Left-breast mammogram, cranio-caudal. 44 y/o patient.
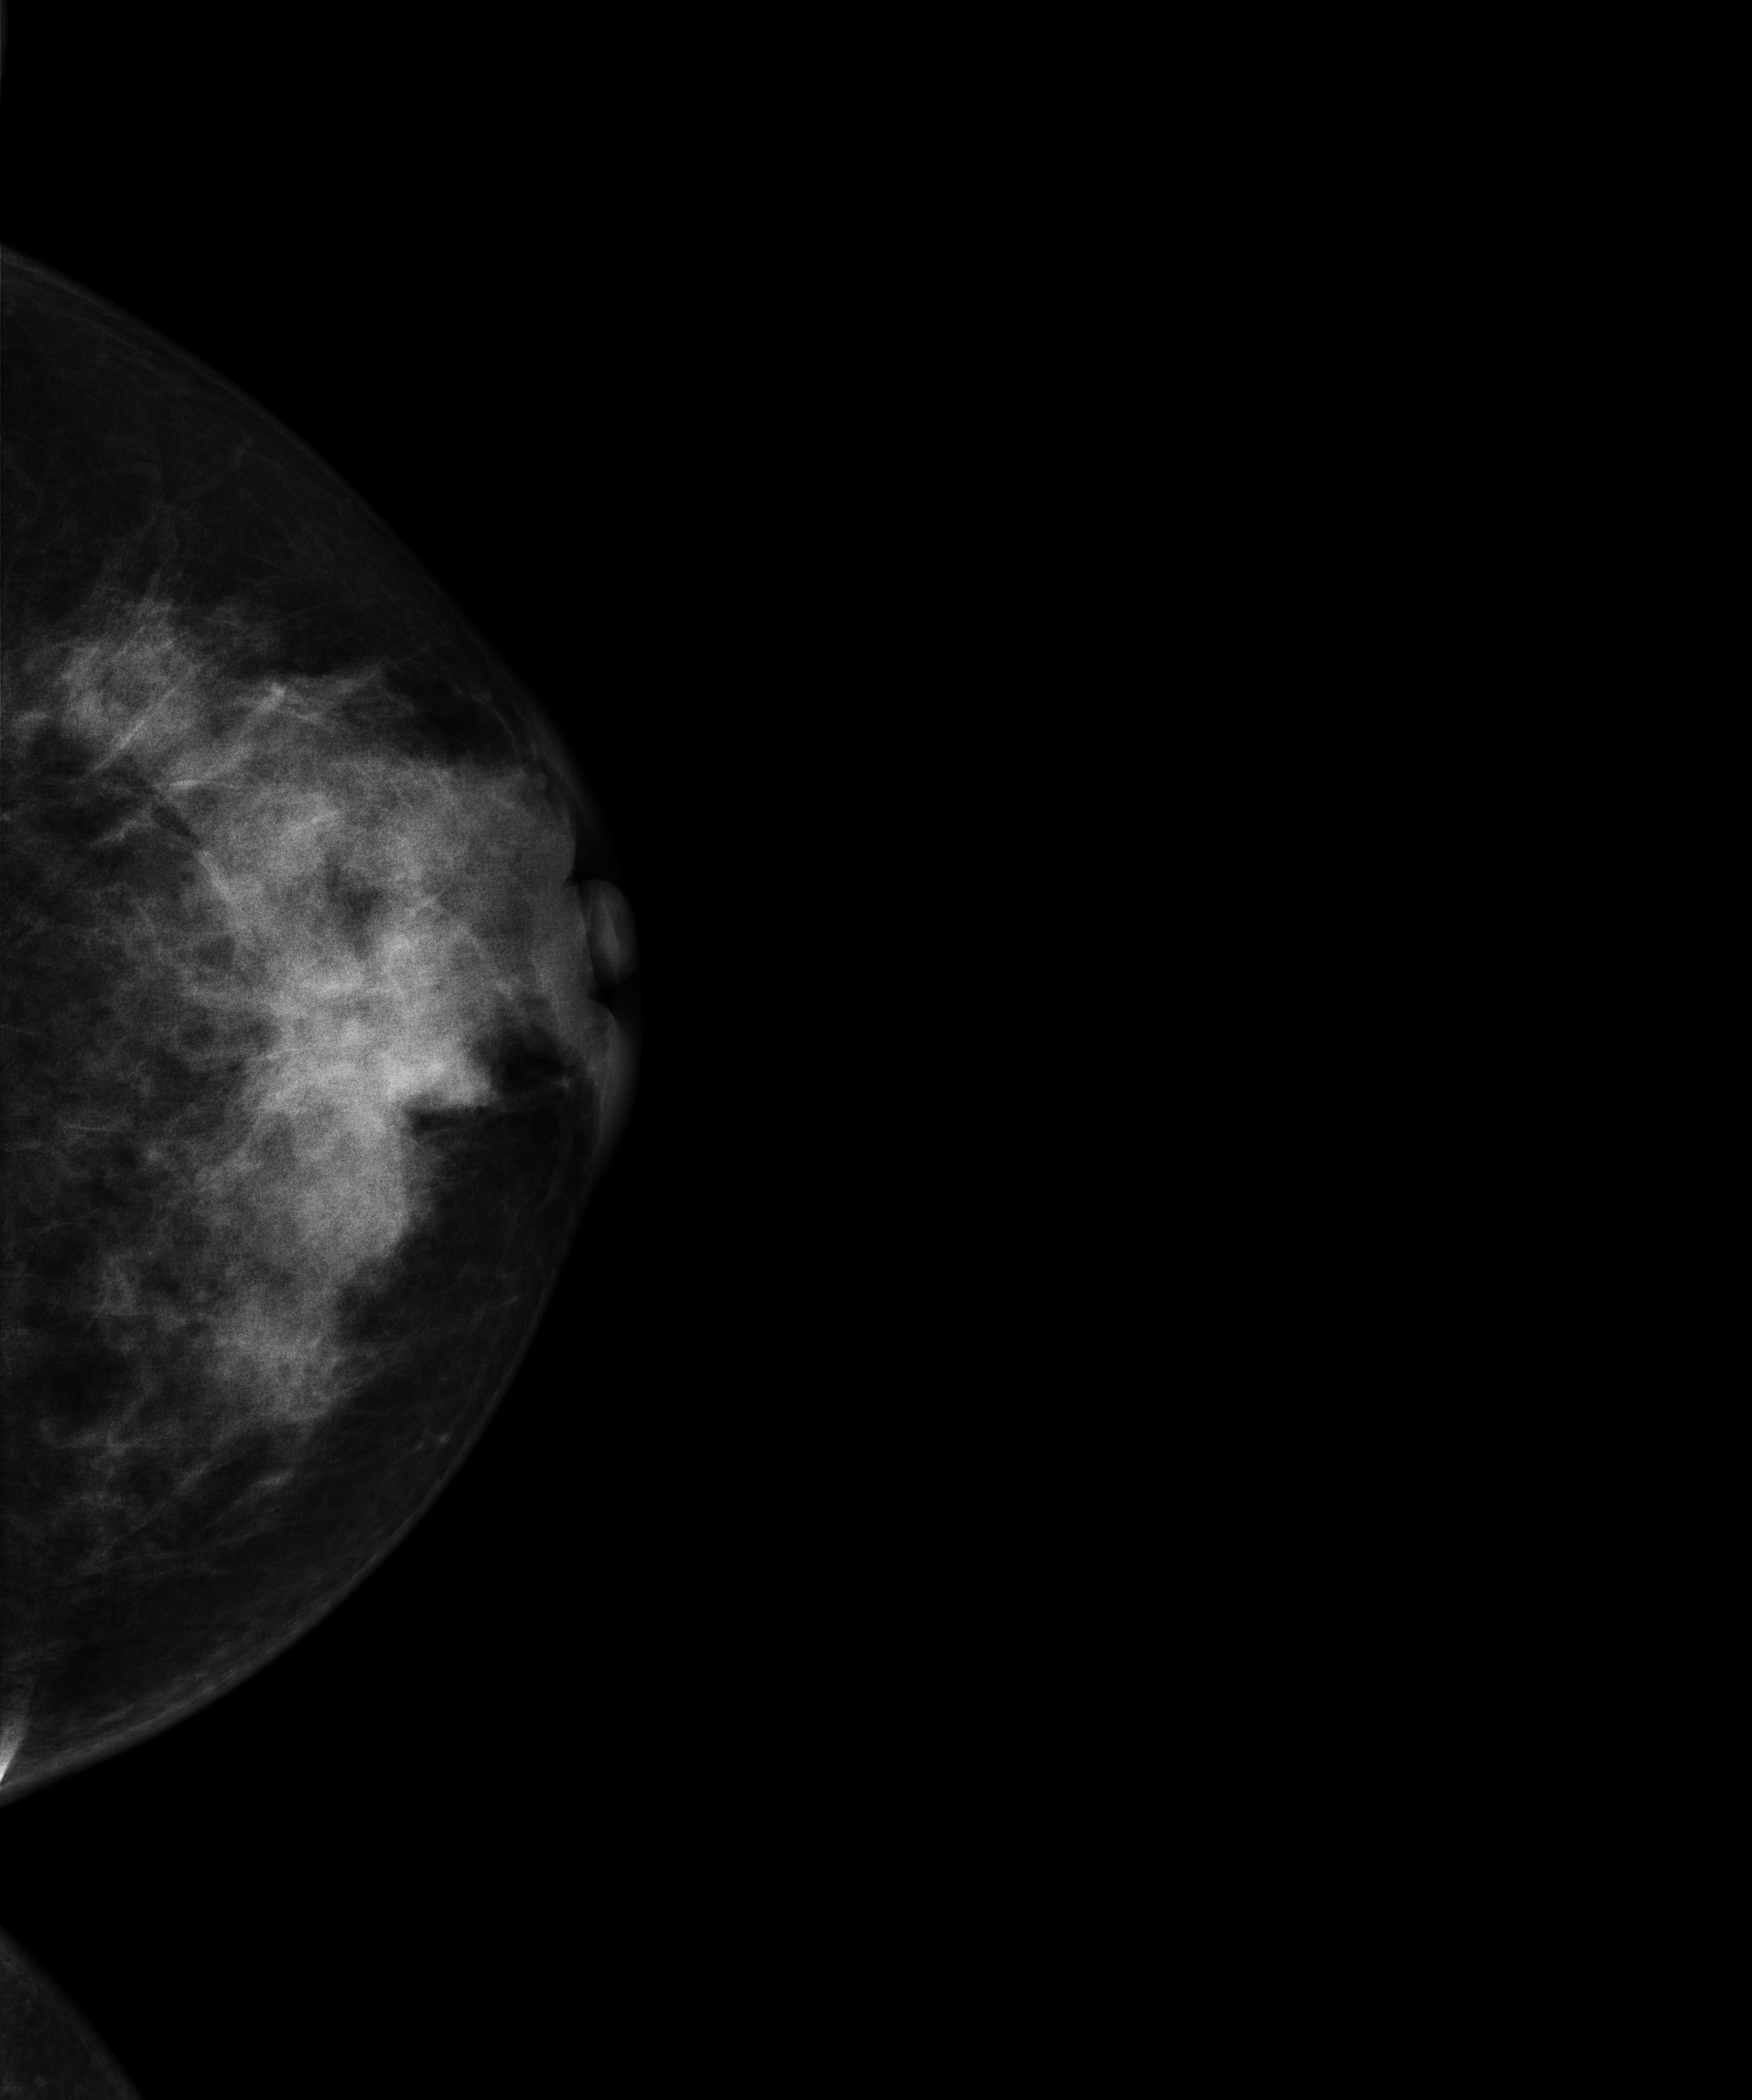
This breast has a mass, histologically confirmed malignant. Molecular subtype: luminal B.